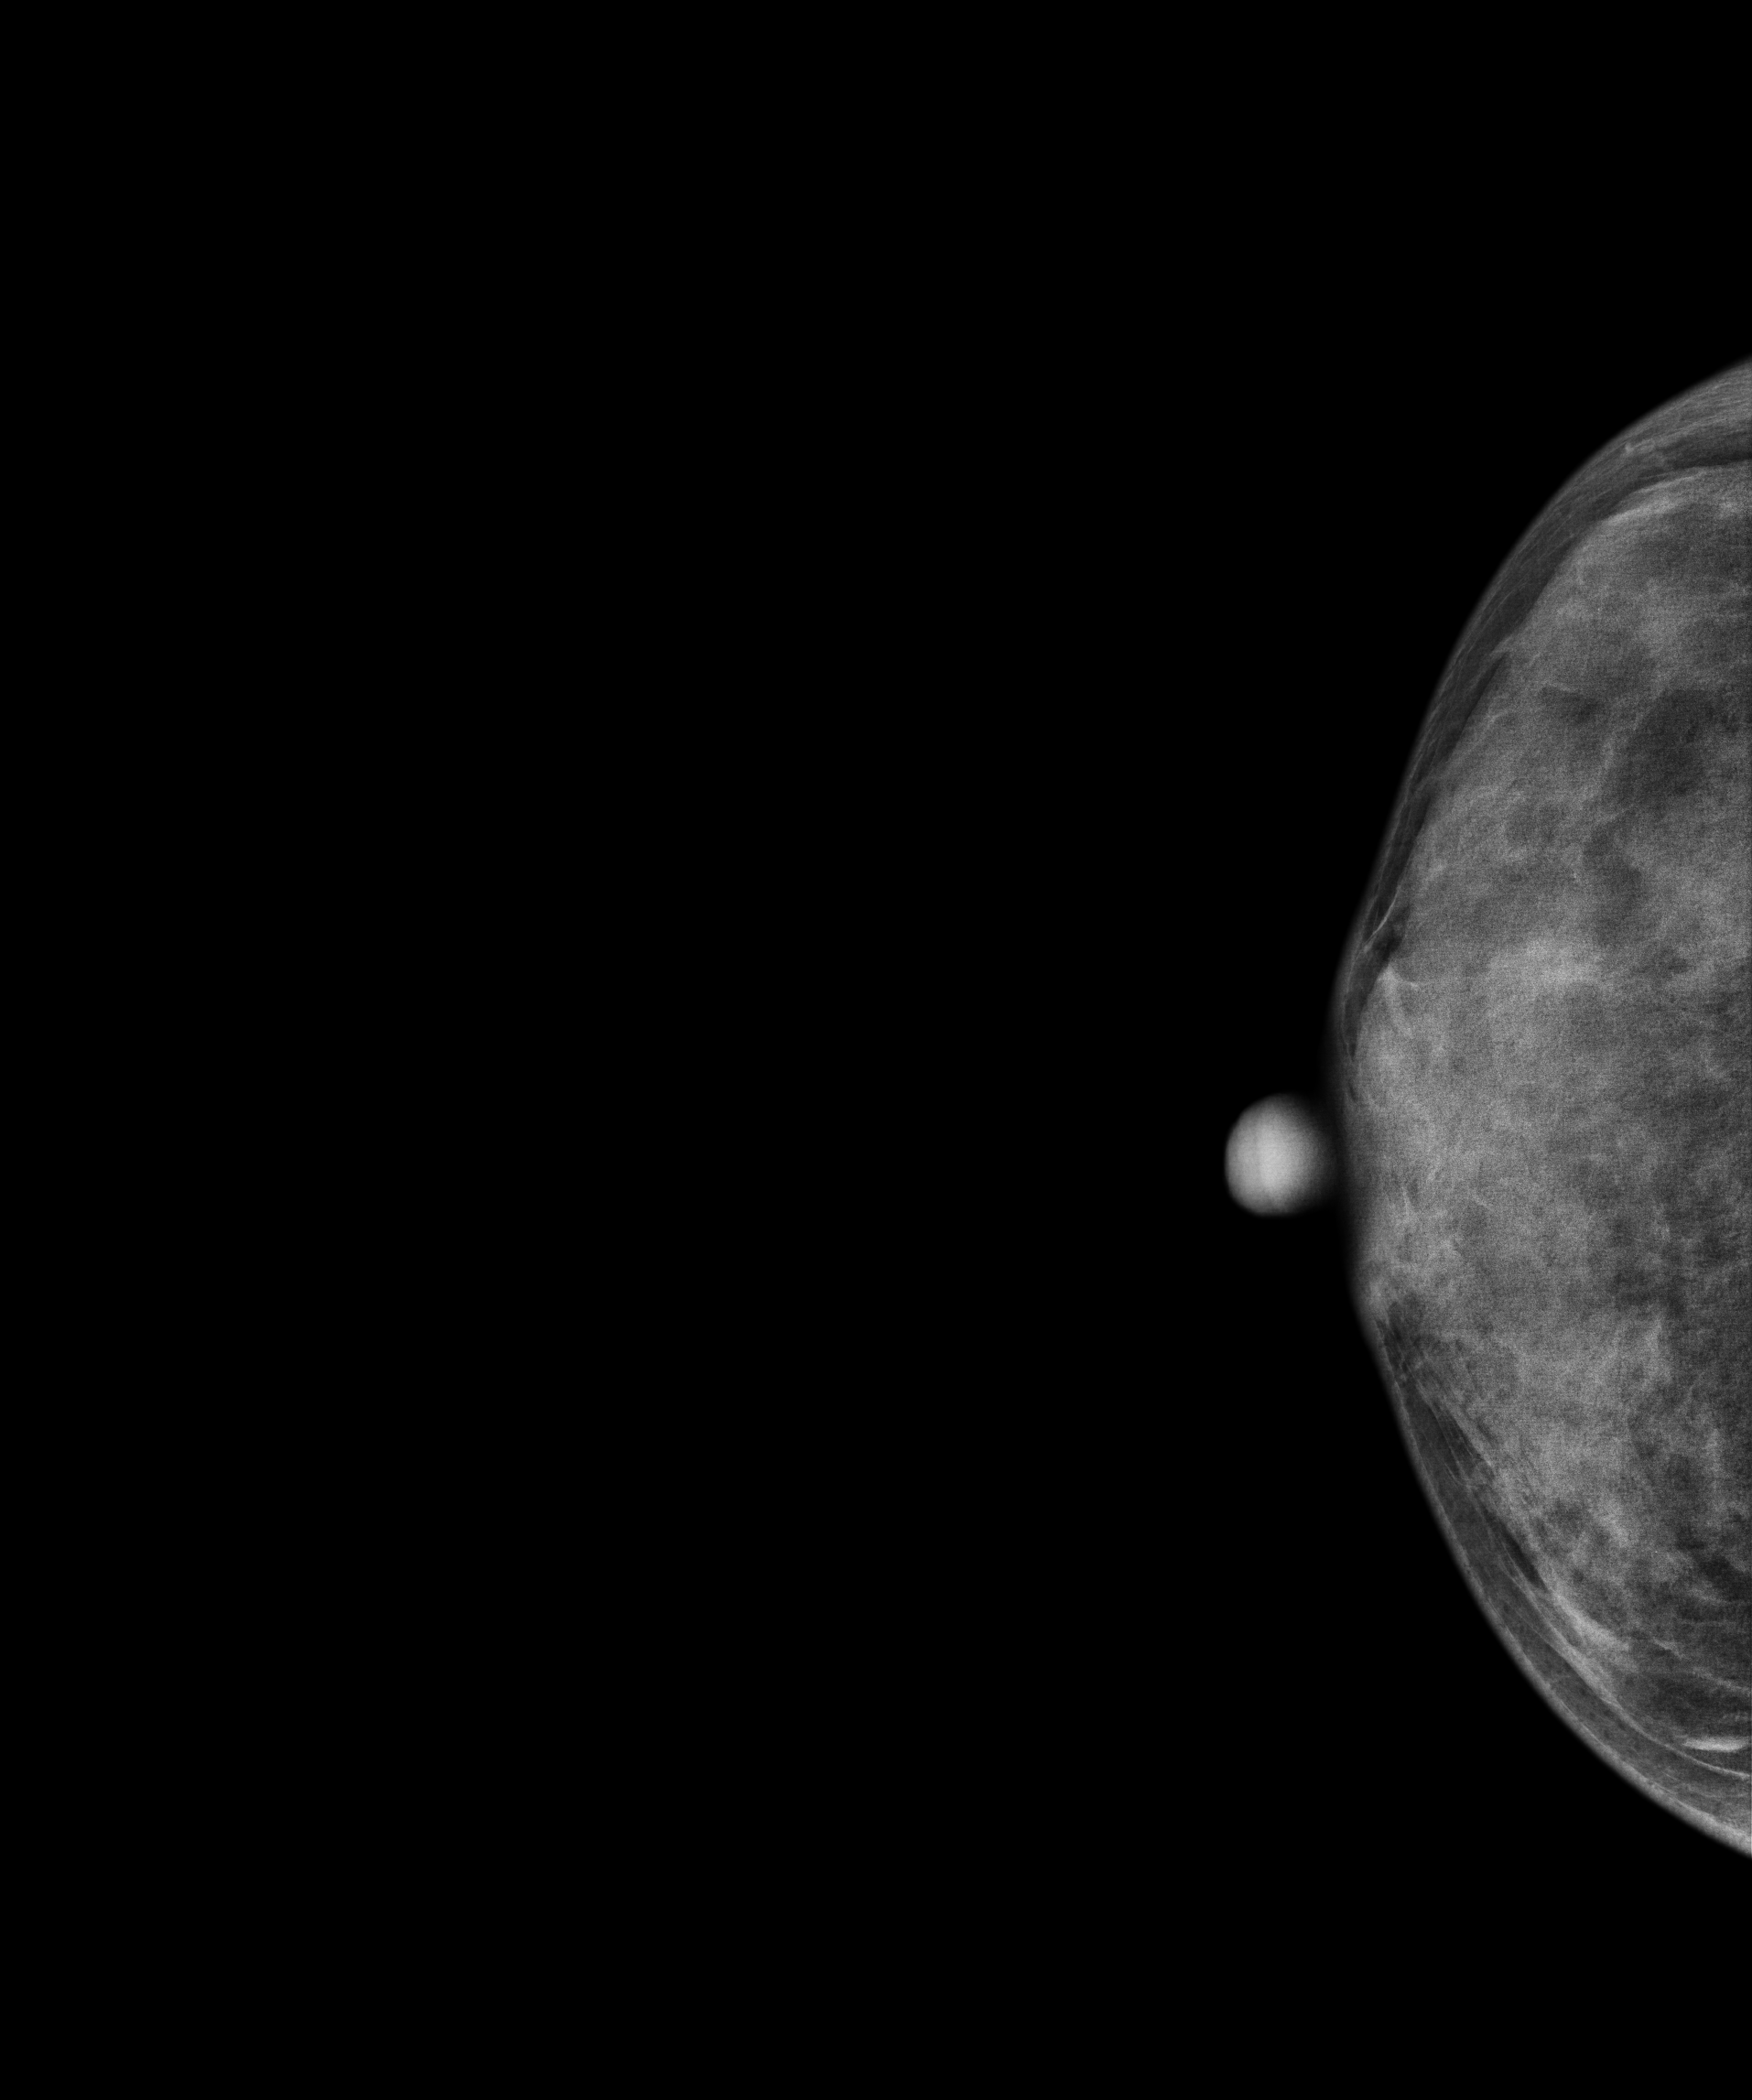
Cranio-caudal mammogram of the right breast. Patient age 29.
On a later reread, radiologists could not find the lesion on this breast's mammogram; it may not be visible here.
This breast has a mass and calcifications, histologically confirmed benign.